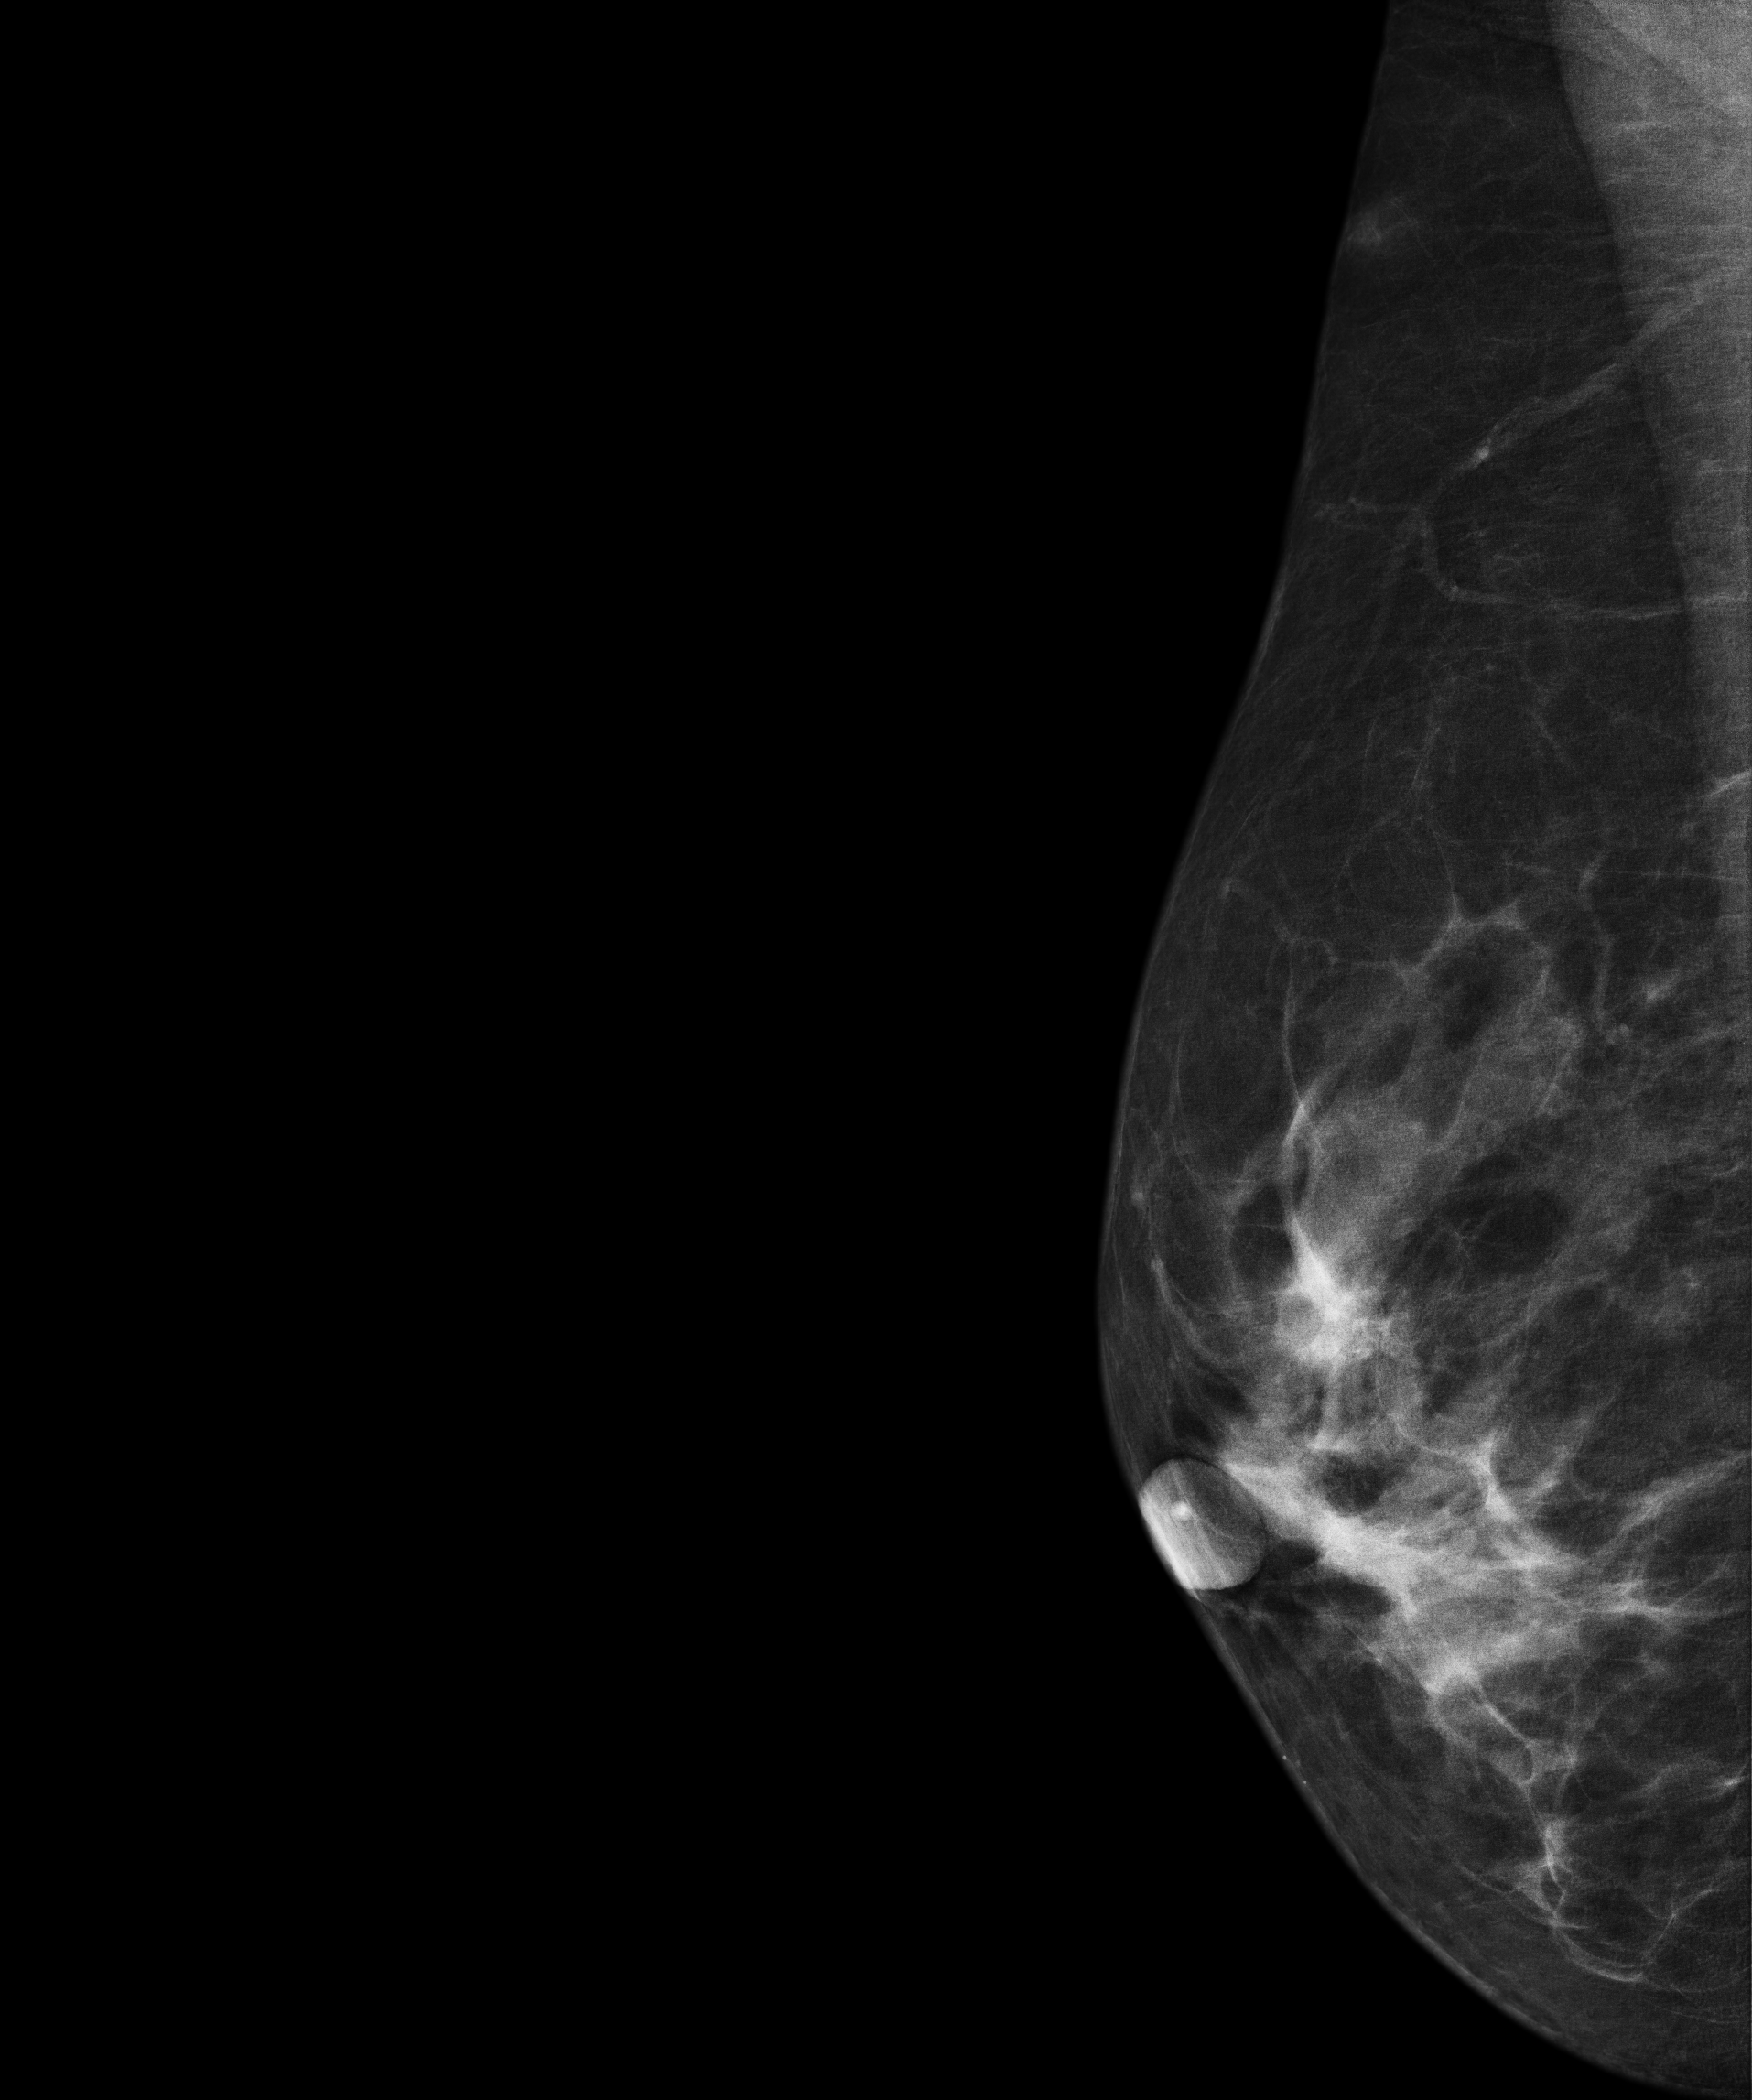
Medio-lateral oblique mammogram of the right breast. 56 y/o patient.
Contralateral breast — no documented abnormality on this side.